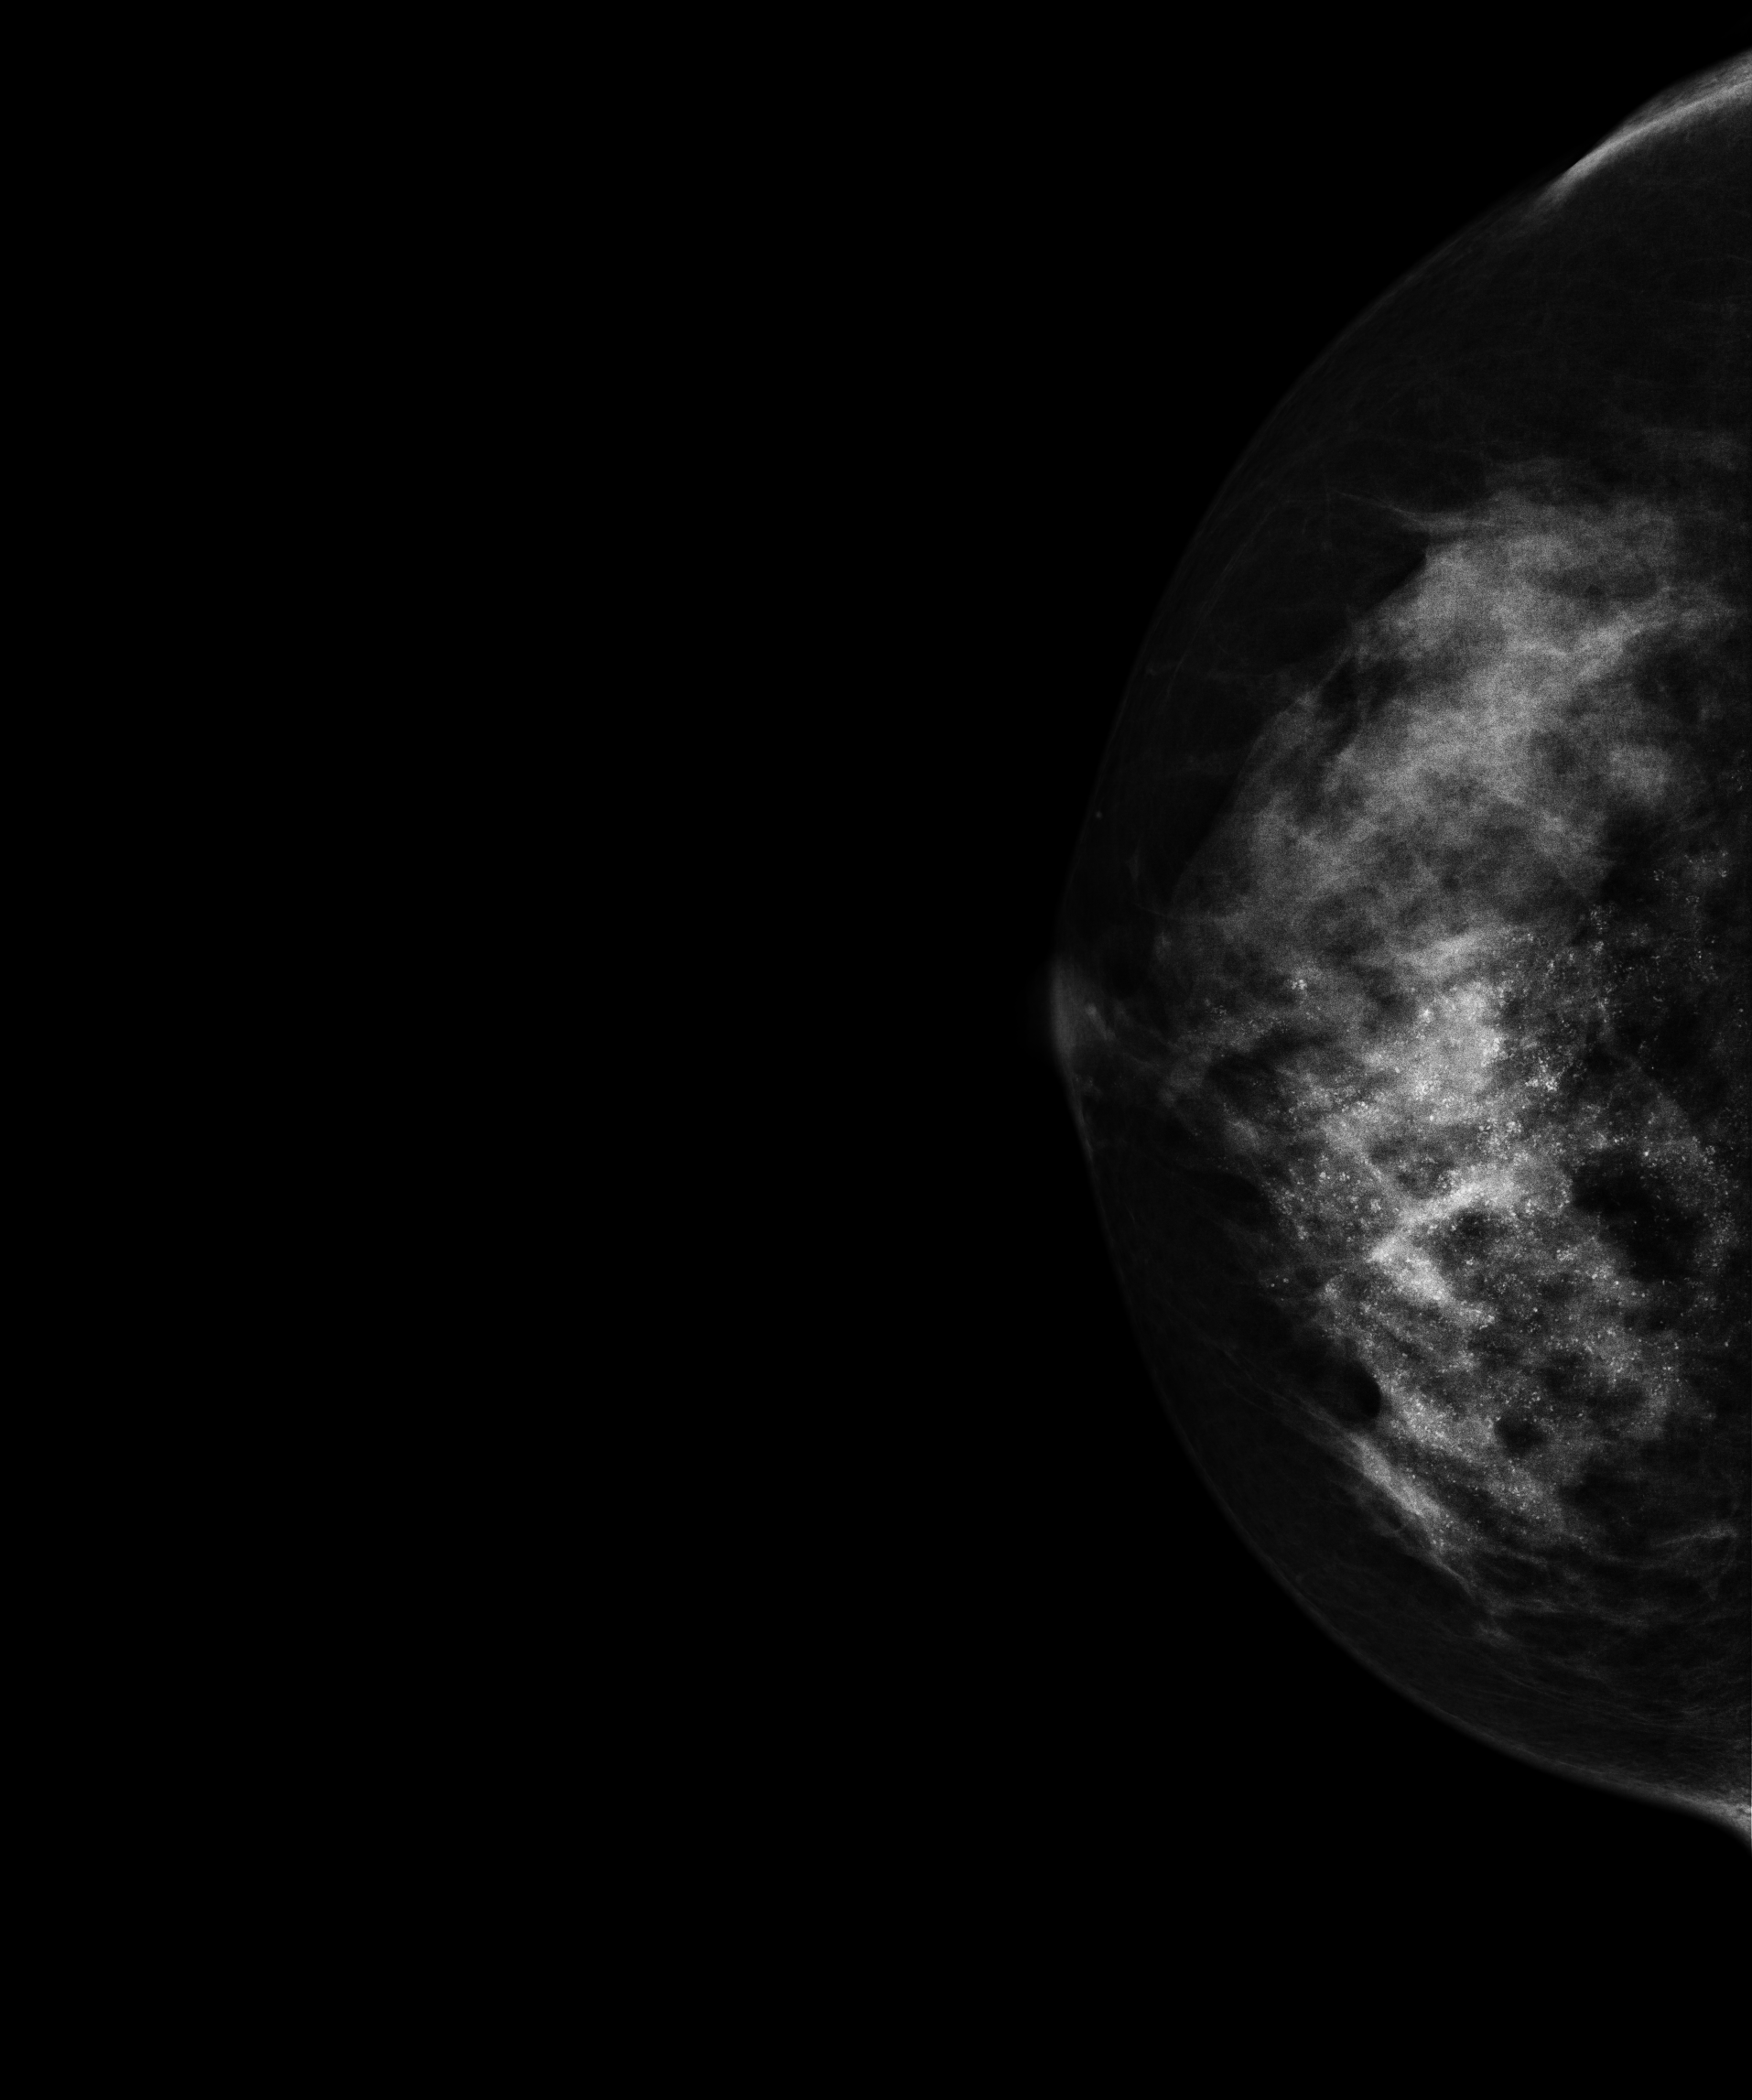
Mammogram — right cranio-caudal. Patient age 42.
This breast has a mass and calcifications, biopsy-proven malignant. Molecular subtype: luminal B.